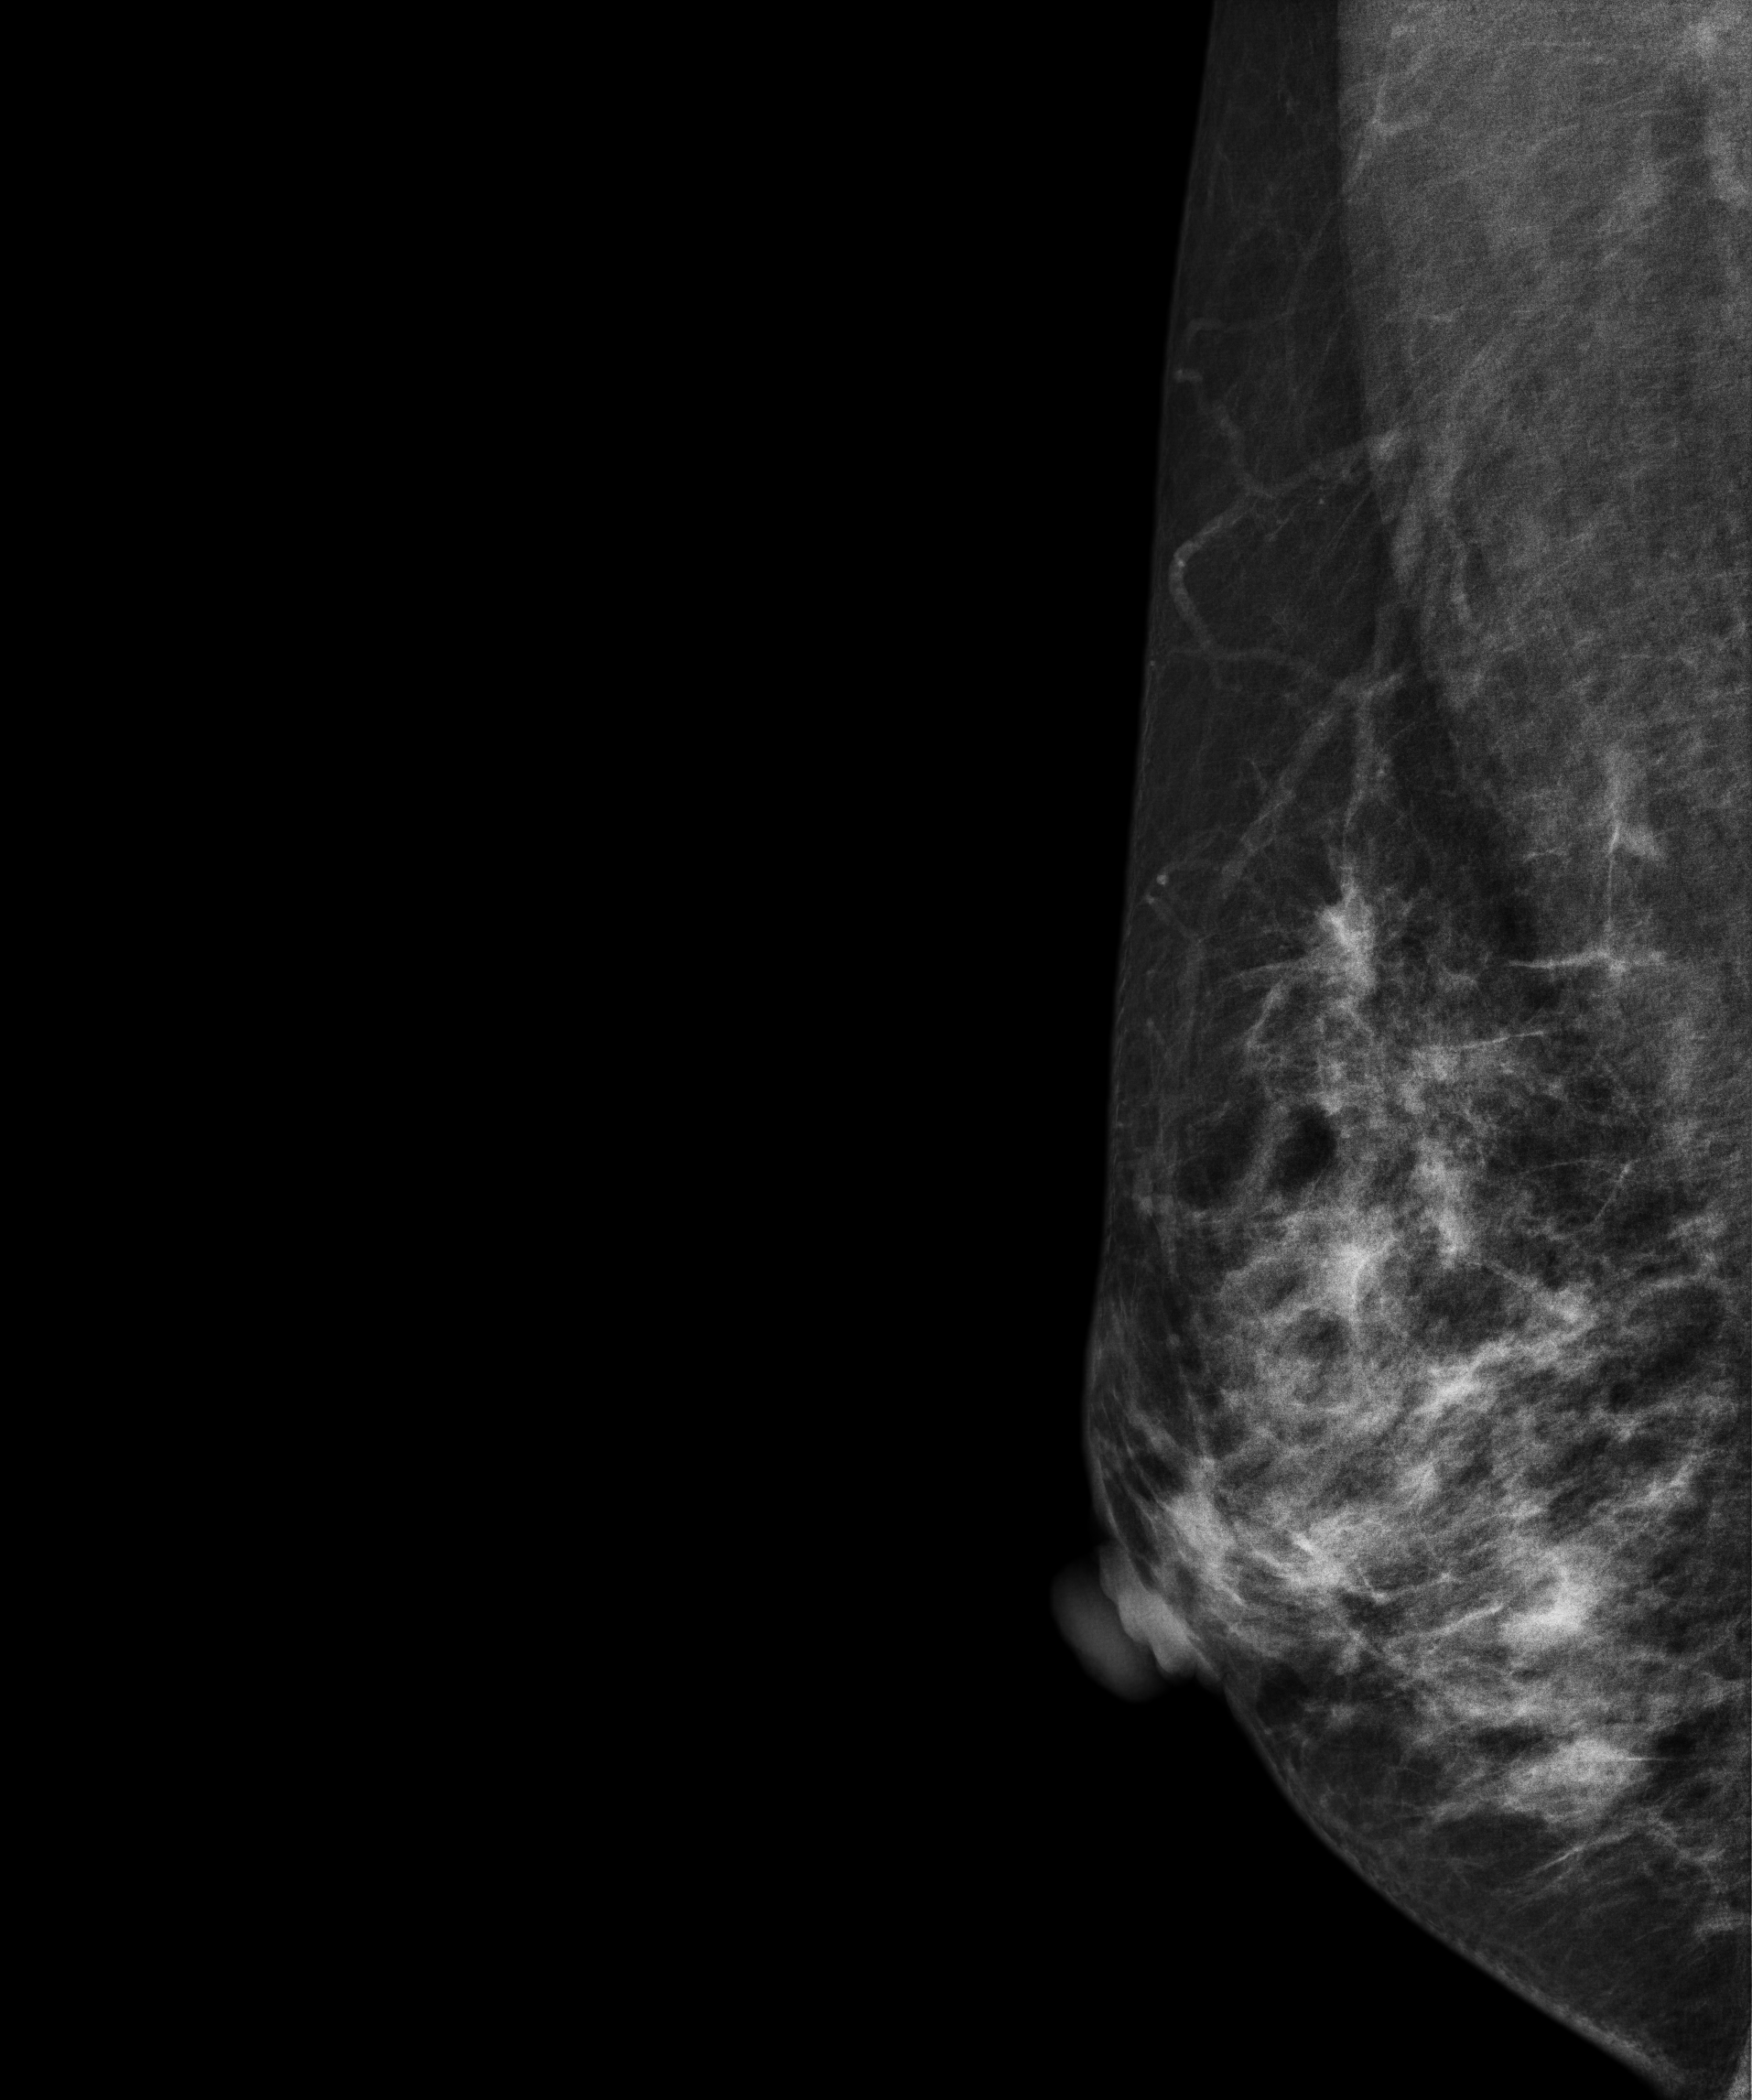
Medio-lateral oblique mammogram of the right breast. Patient age 47.
This breast has a mass, histologically confirmed malignant. Molecular subtype: luminal B.